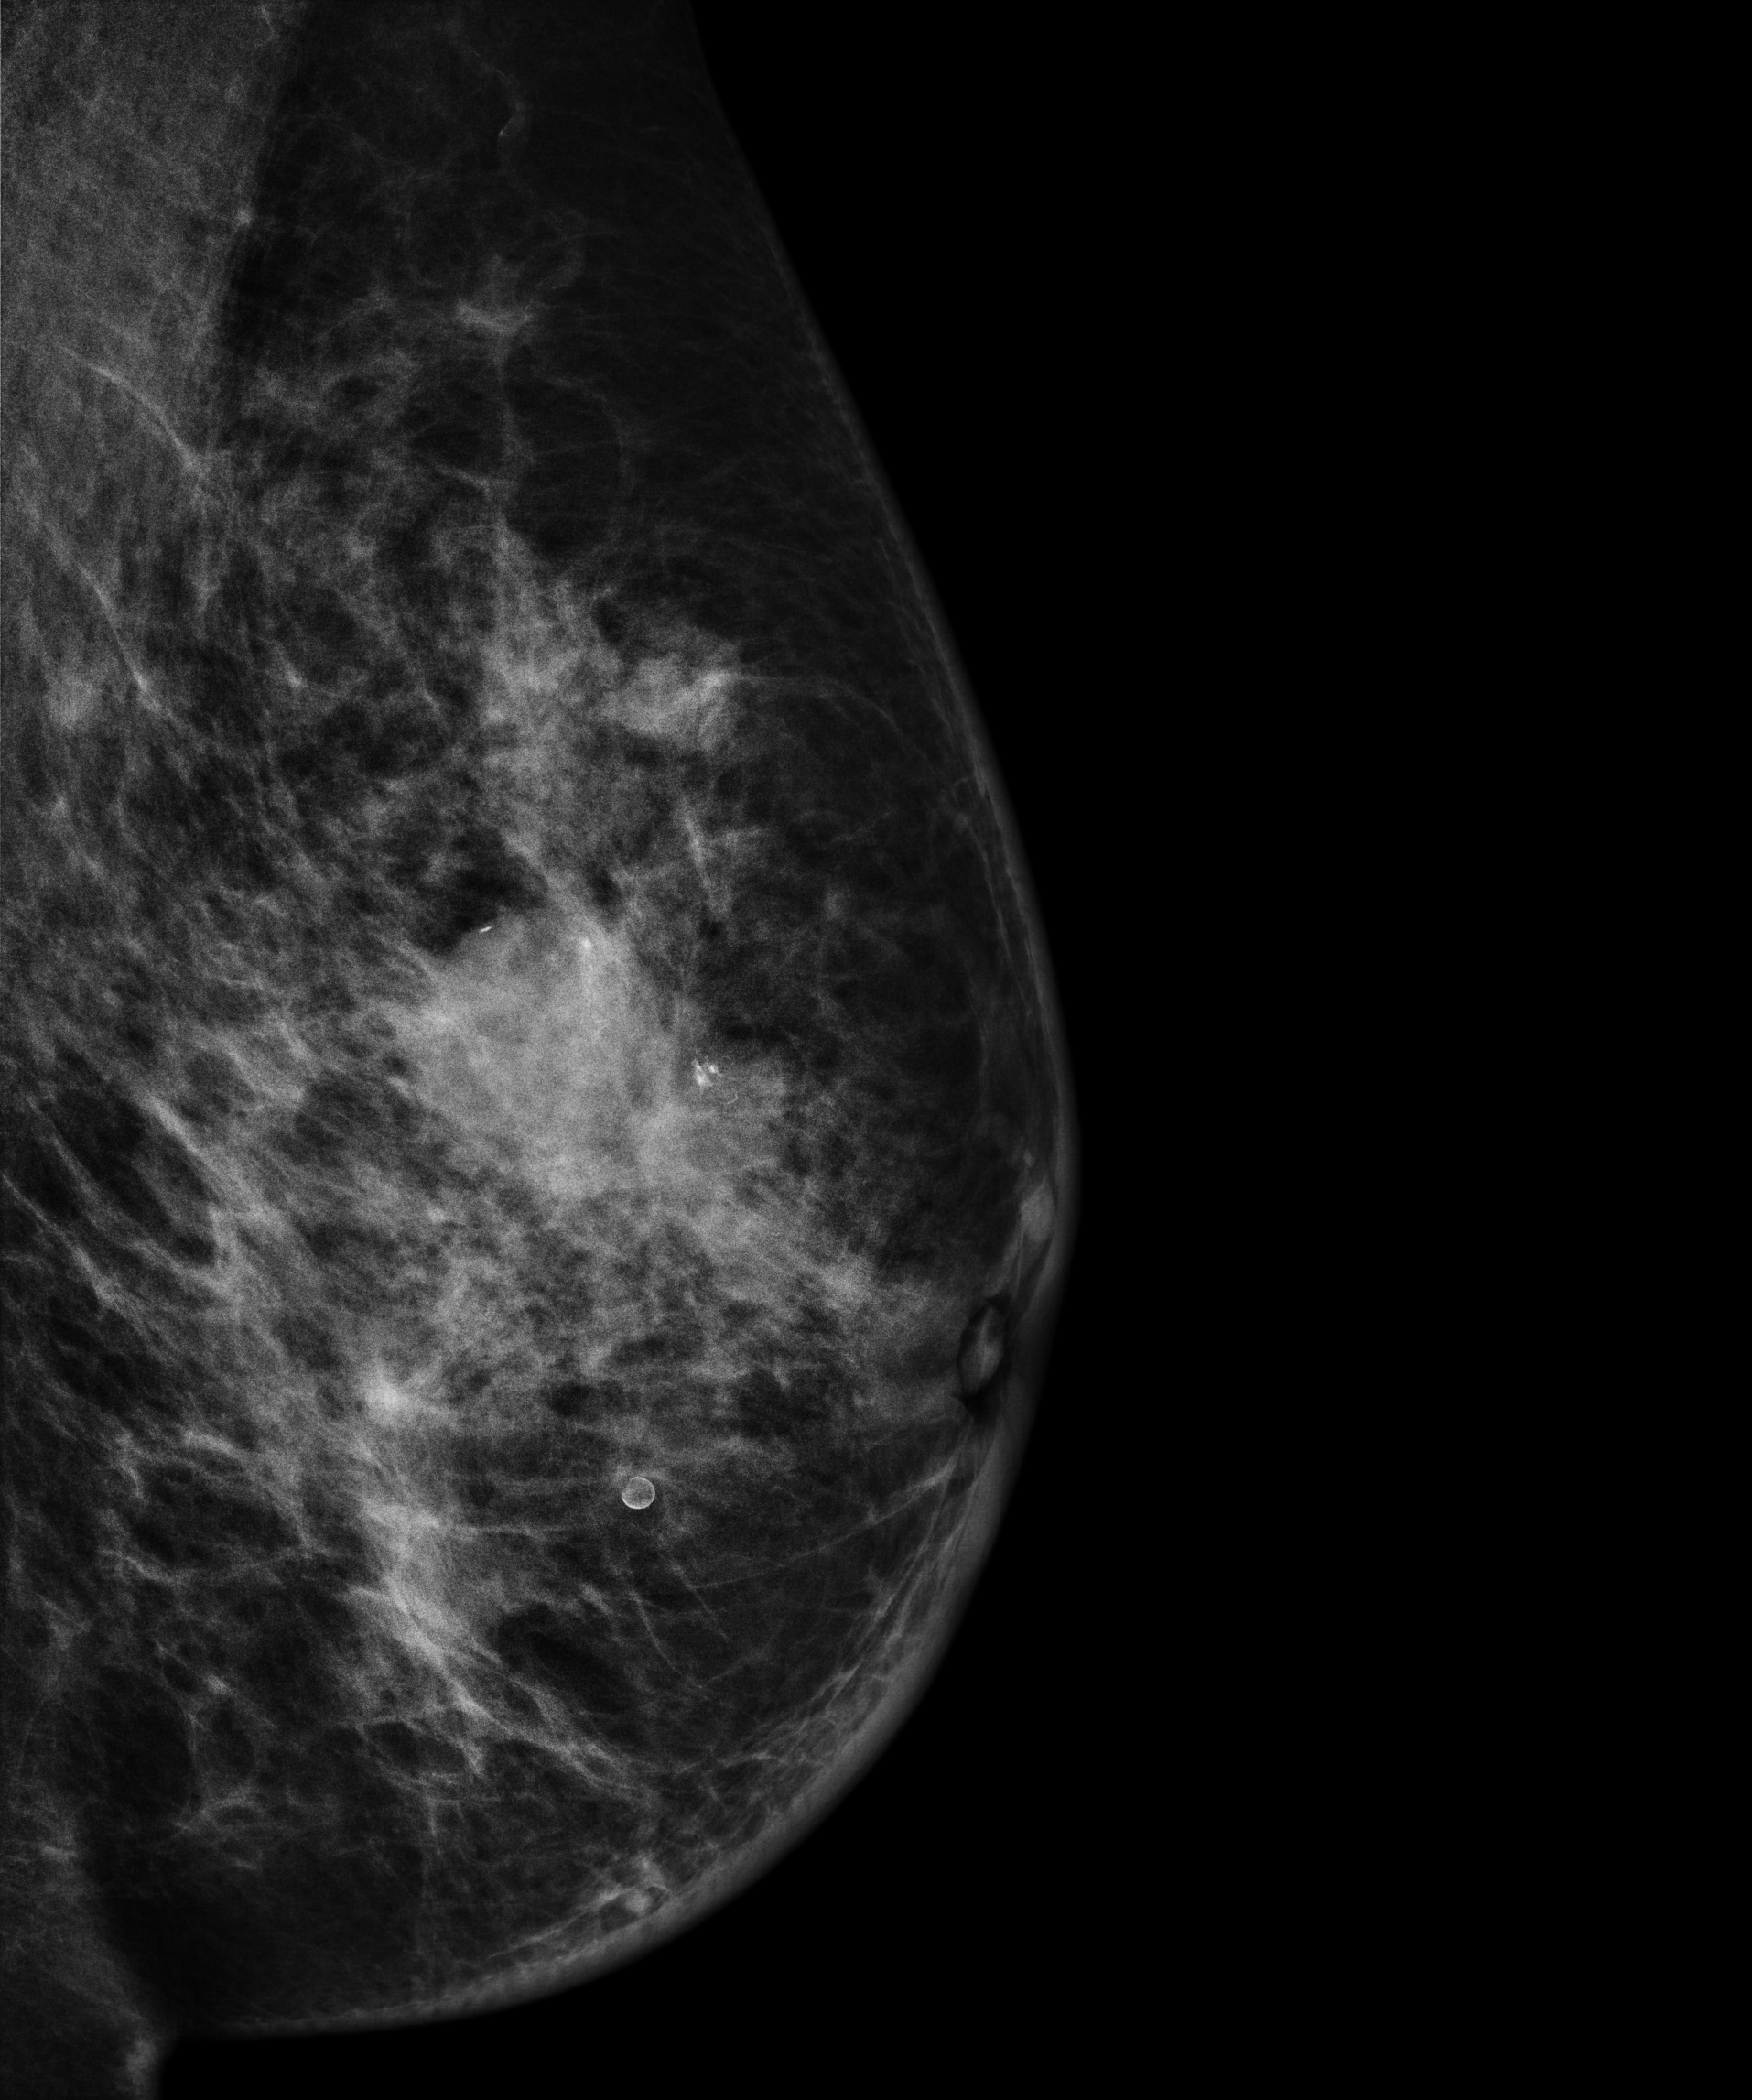
Left-breast mammogram, medio-lateral oblique. Patient age 54.
This breast has a mass, histologically confirmed malignant. Molecular subtype: triple-negative.